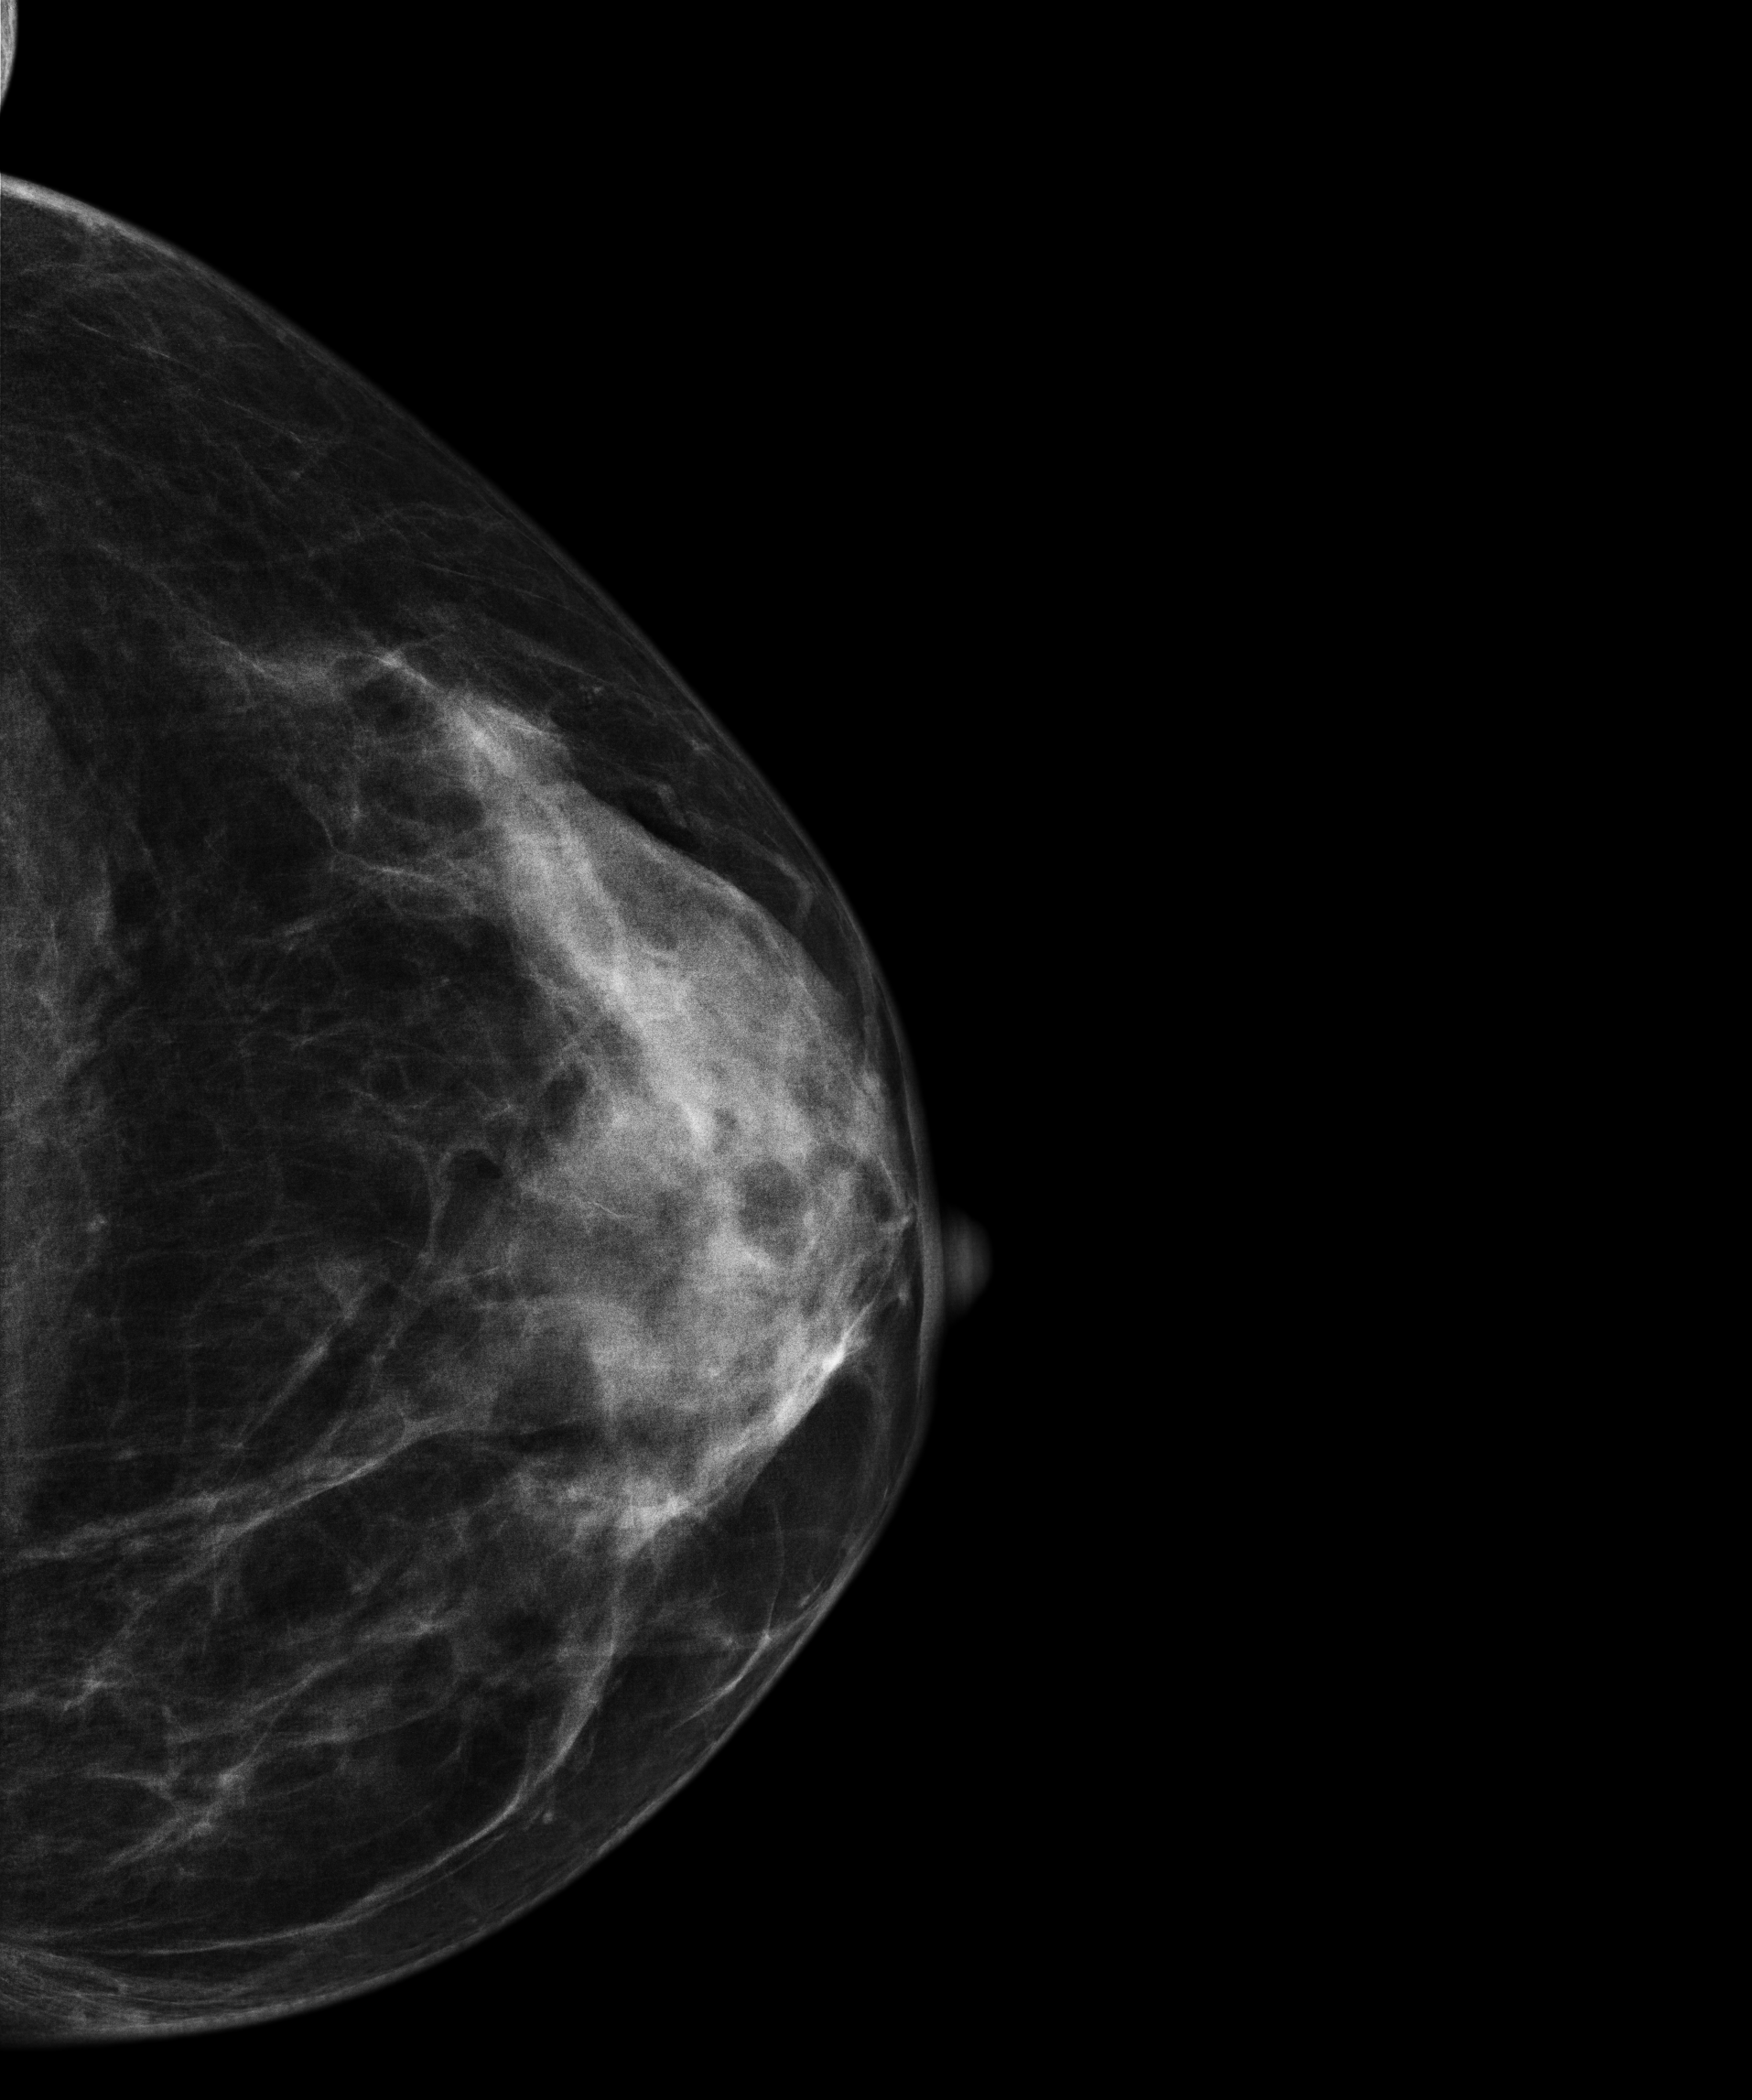
Left-breast mammogram, CC. 46-year-old patient.
Contralateral breast — no documented abnormality on this side.